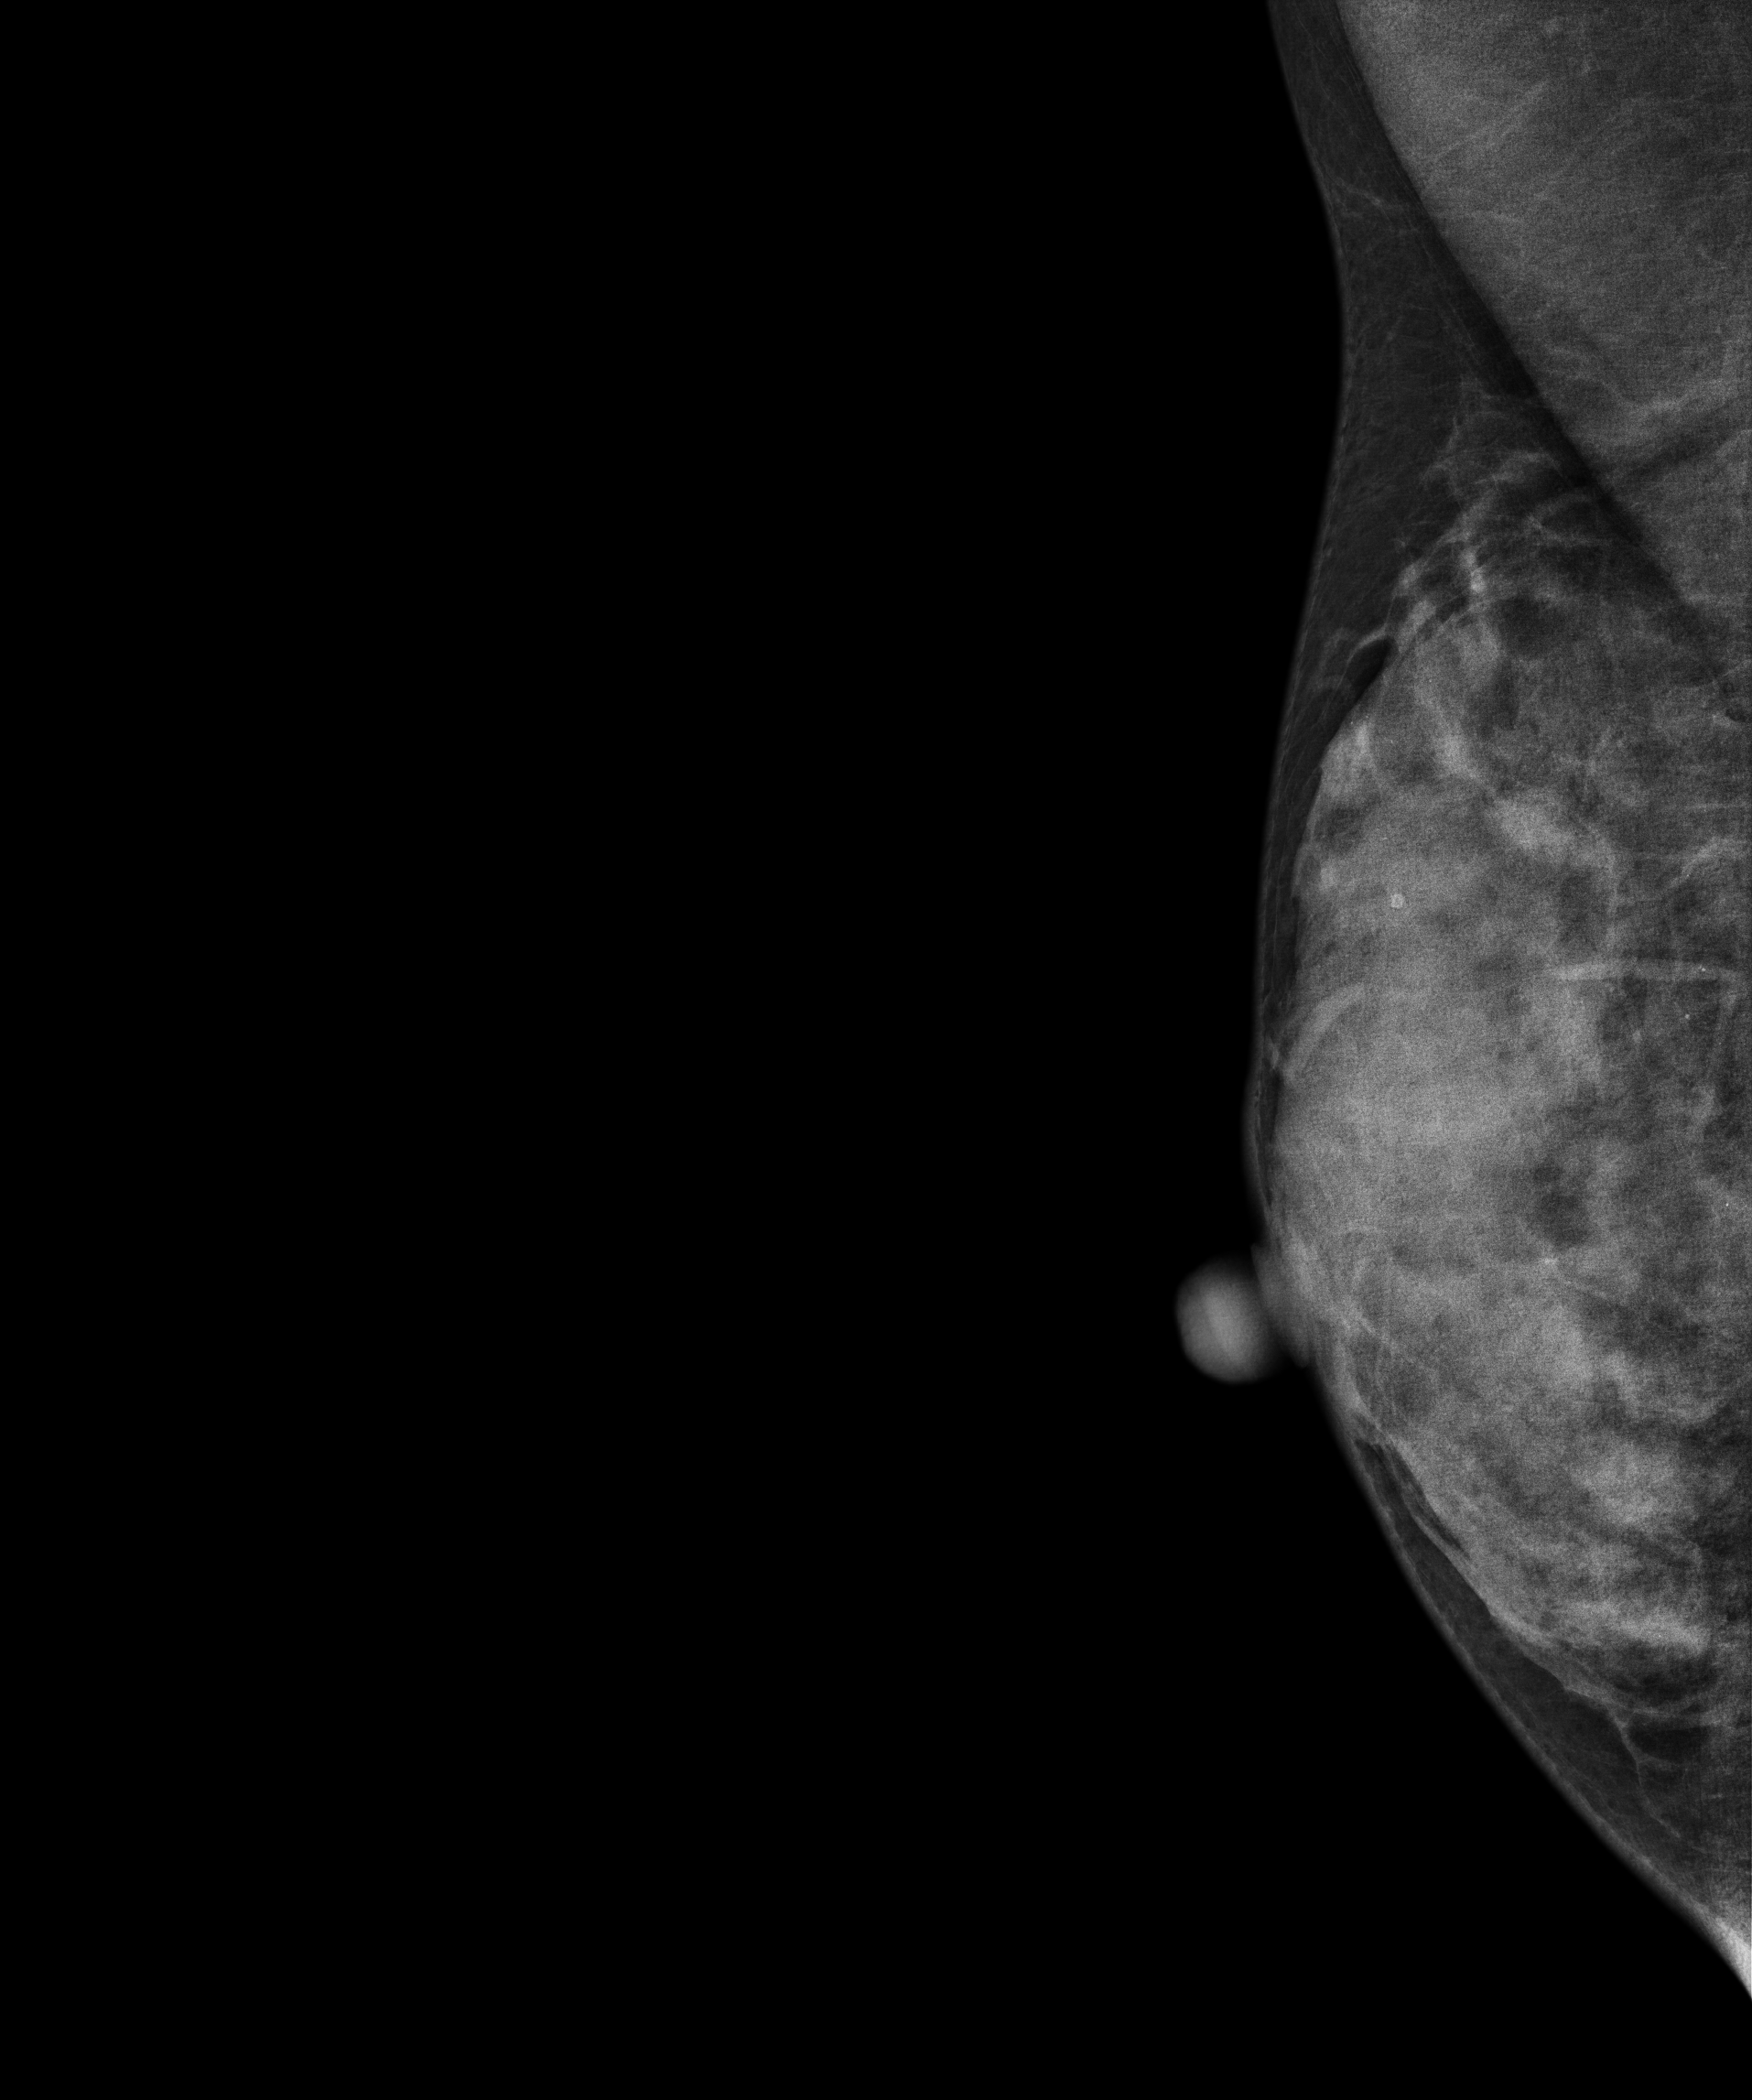
MLO mammogram of the right breast. 29-year-old patient.
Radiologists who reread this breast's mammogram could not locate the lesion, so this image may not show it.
This breast has a mass and calcifications, biopsy-confirmed benign.